Left-breast mammogram, cranio-caudal. 37-year-old patient.
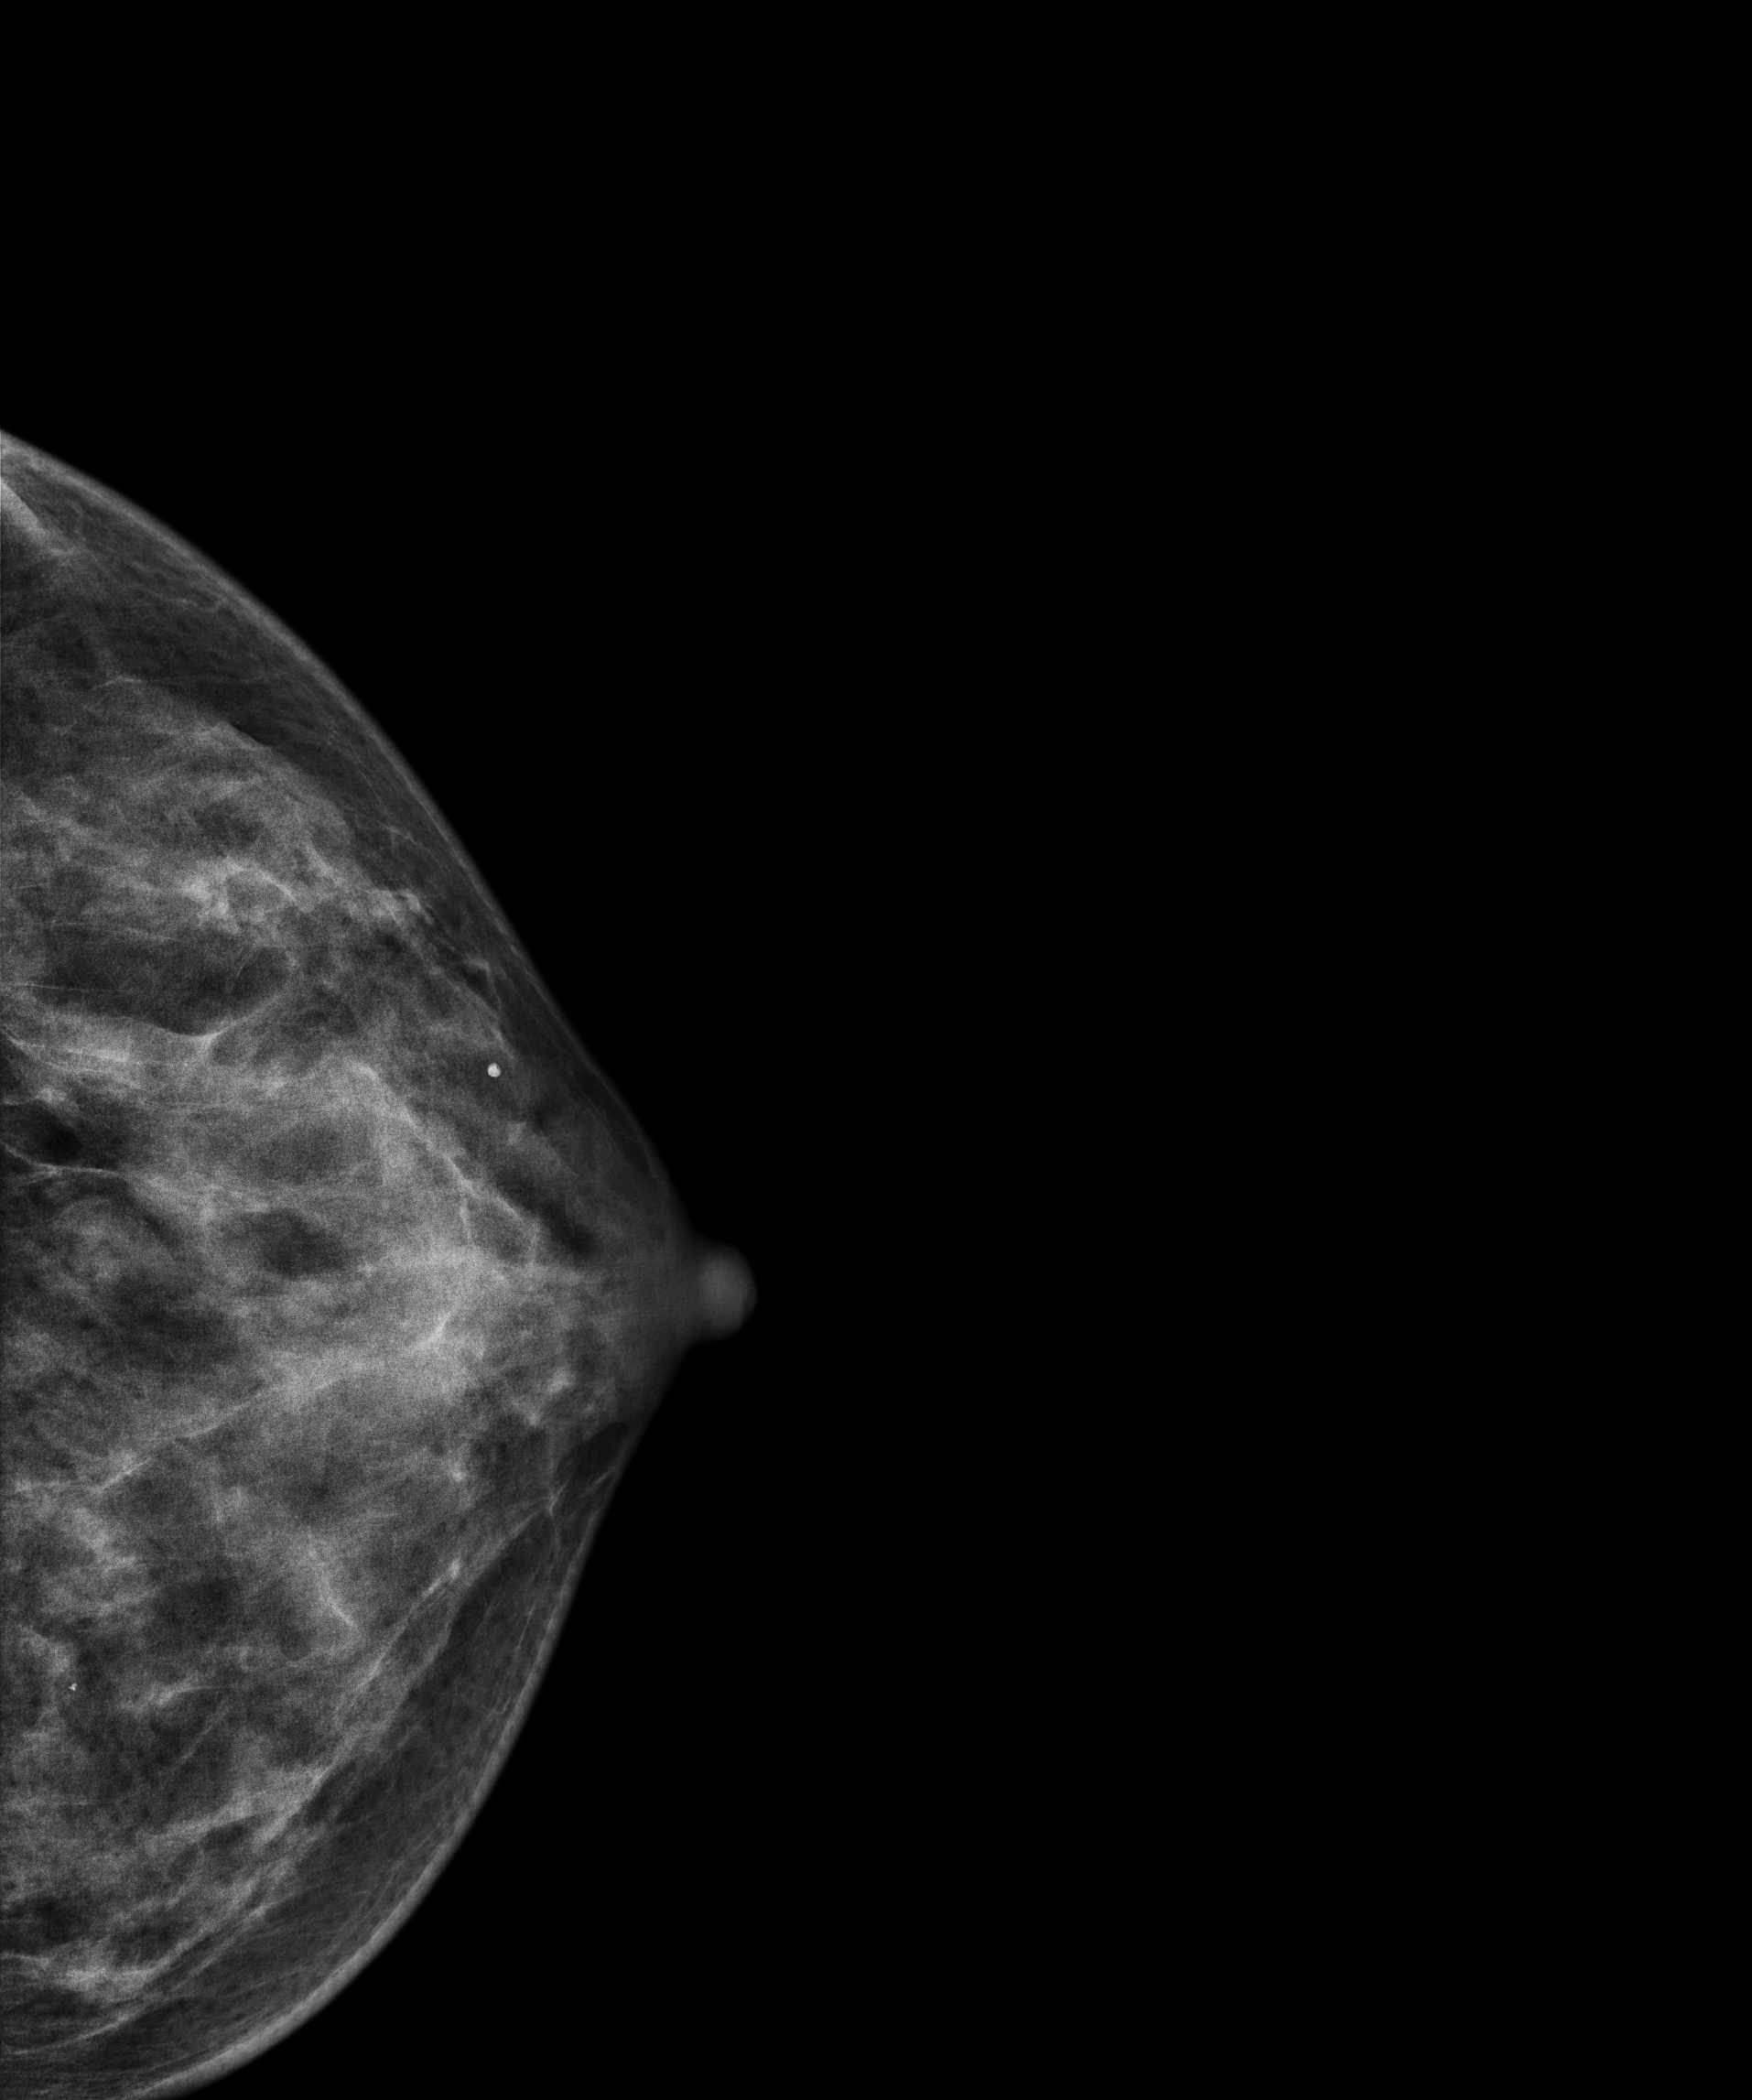
Contralateral breast — no documented abnormality on this side.